Mammogram, right breast, cranio-caudal view. 40-year-old patient.
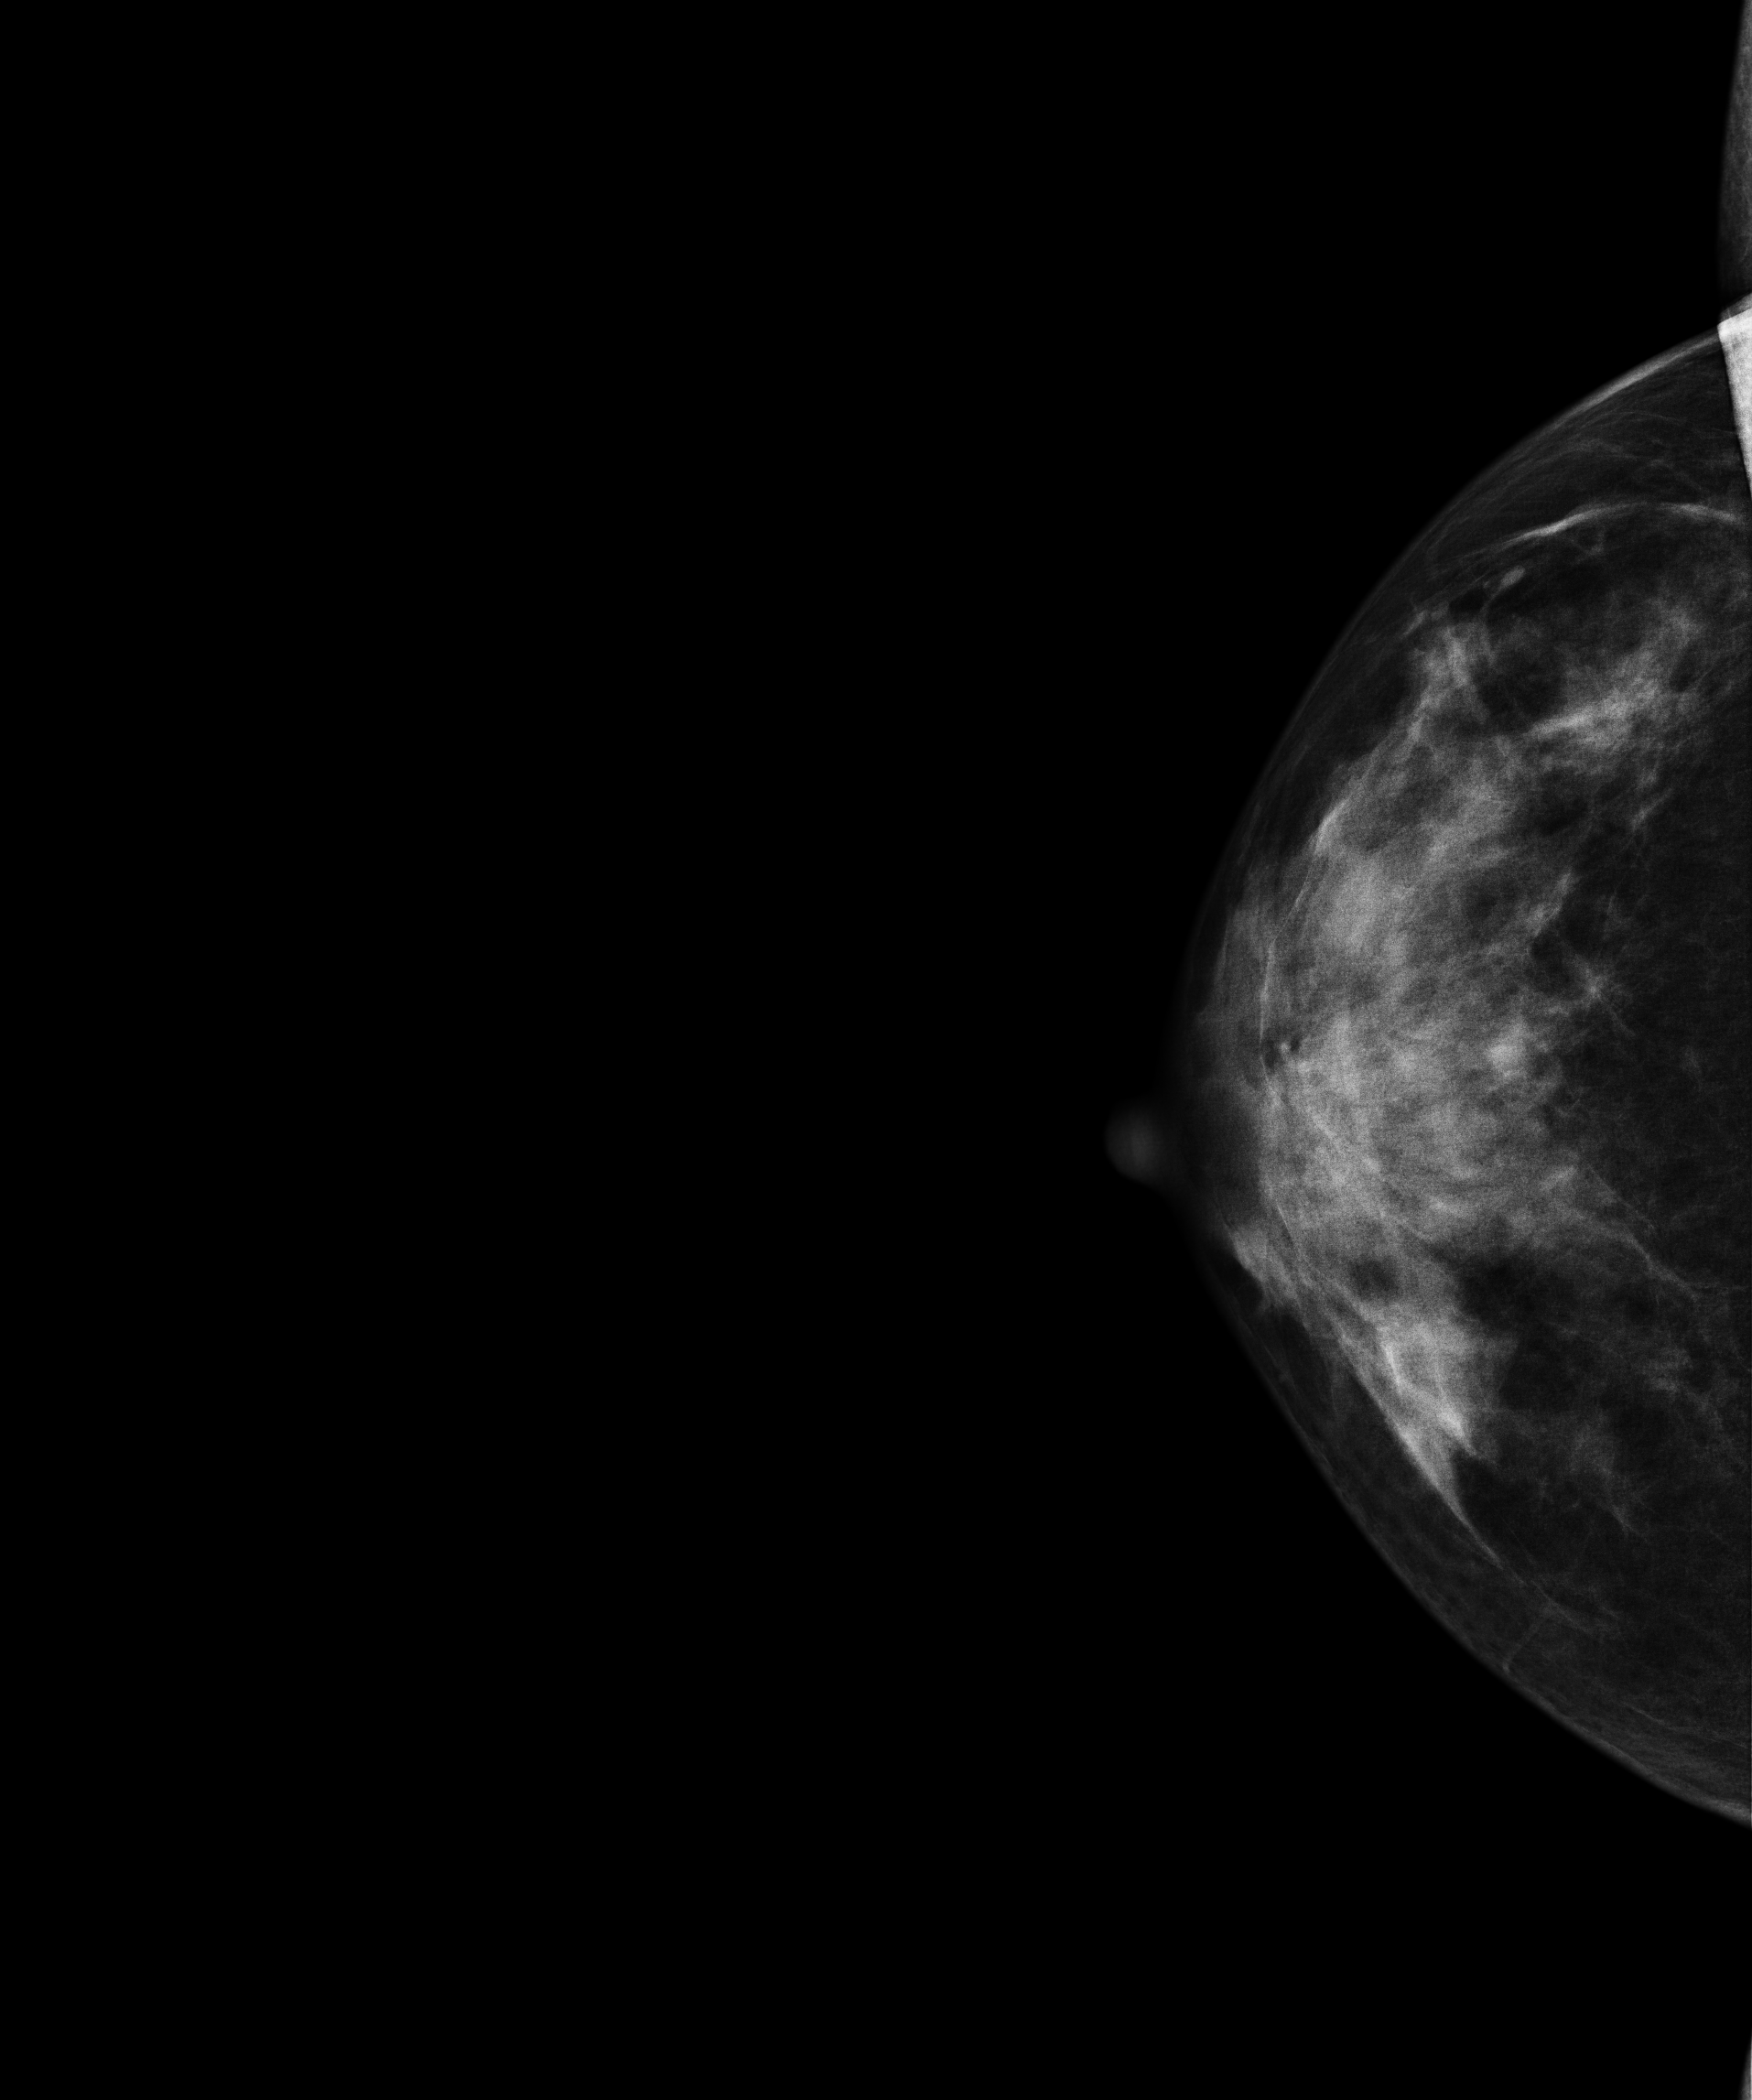
Contralateral breast — no documented abnormality on this side.